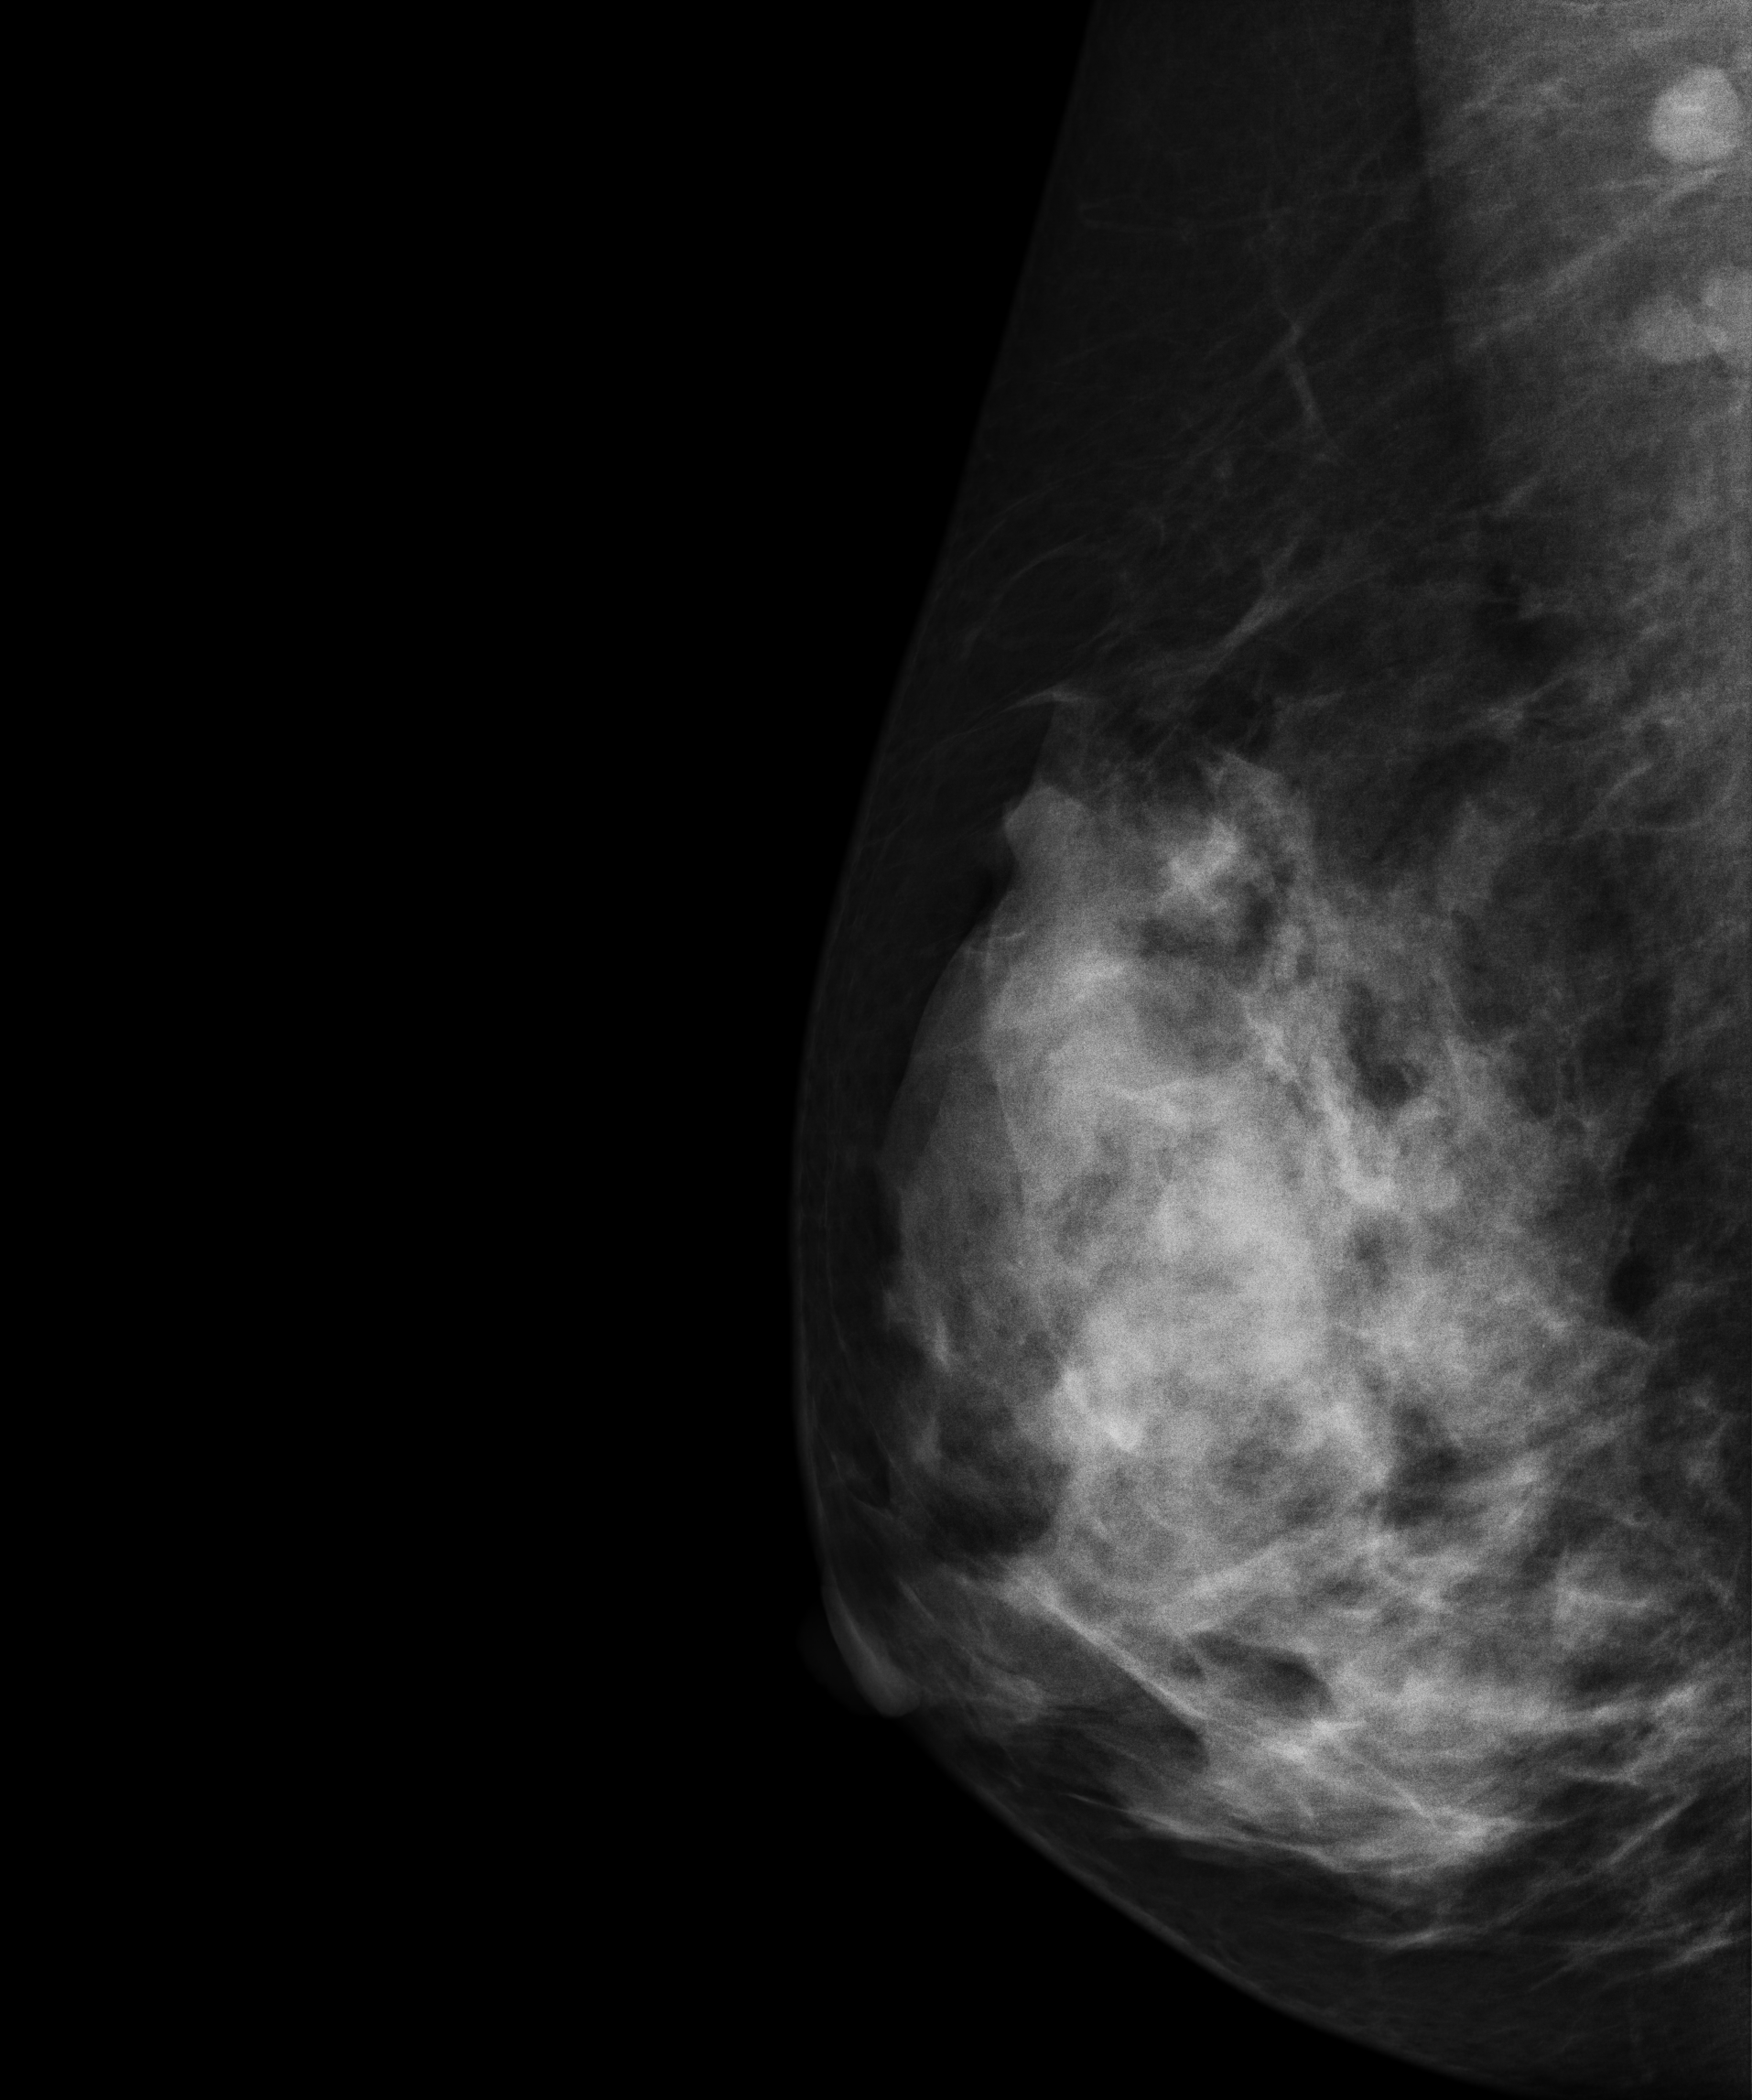
Mammogram, right breast, MLO view. Patient age 41.
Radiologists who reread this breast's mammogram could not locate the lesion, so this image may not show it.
This breast has a mass, histologically confirmed malignant. Molecular subtype: luminal B.